Mammogram, left breast, MLO view. 61 y/o patient.
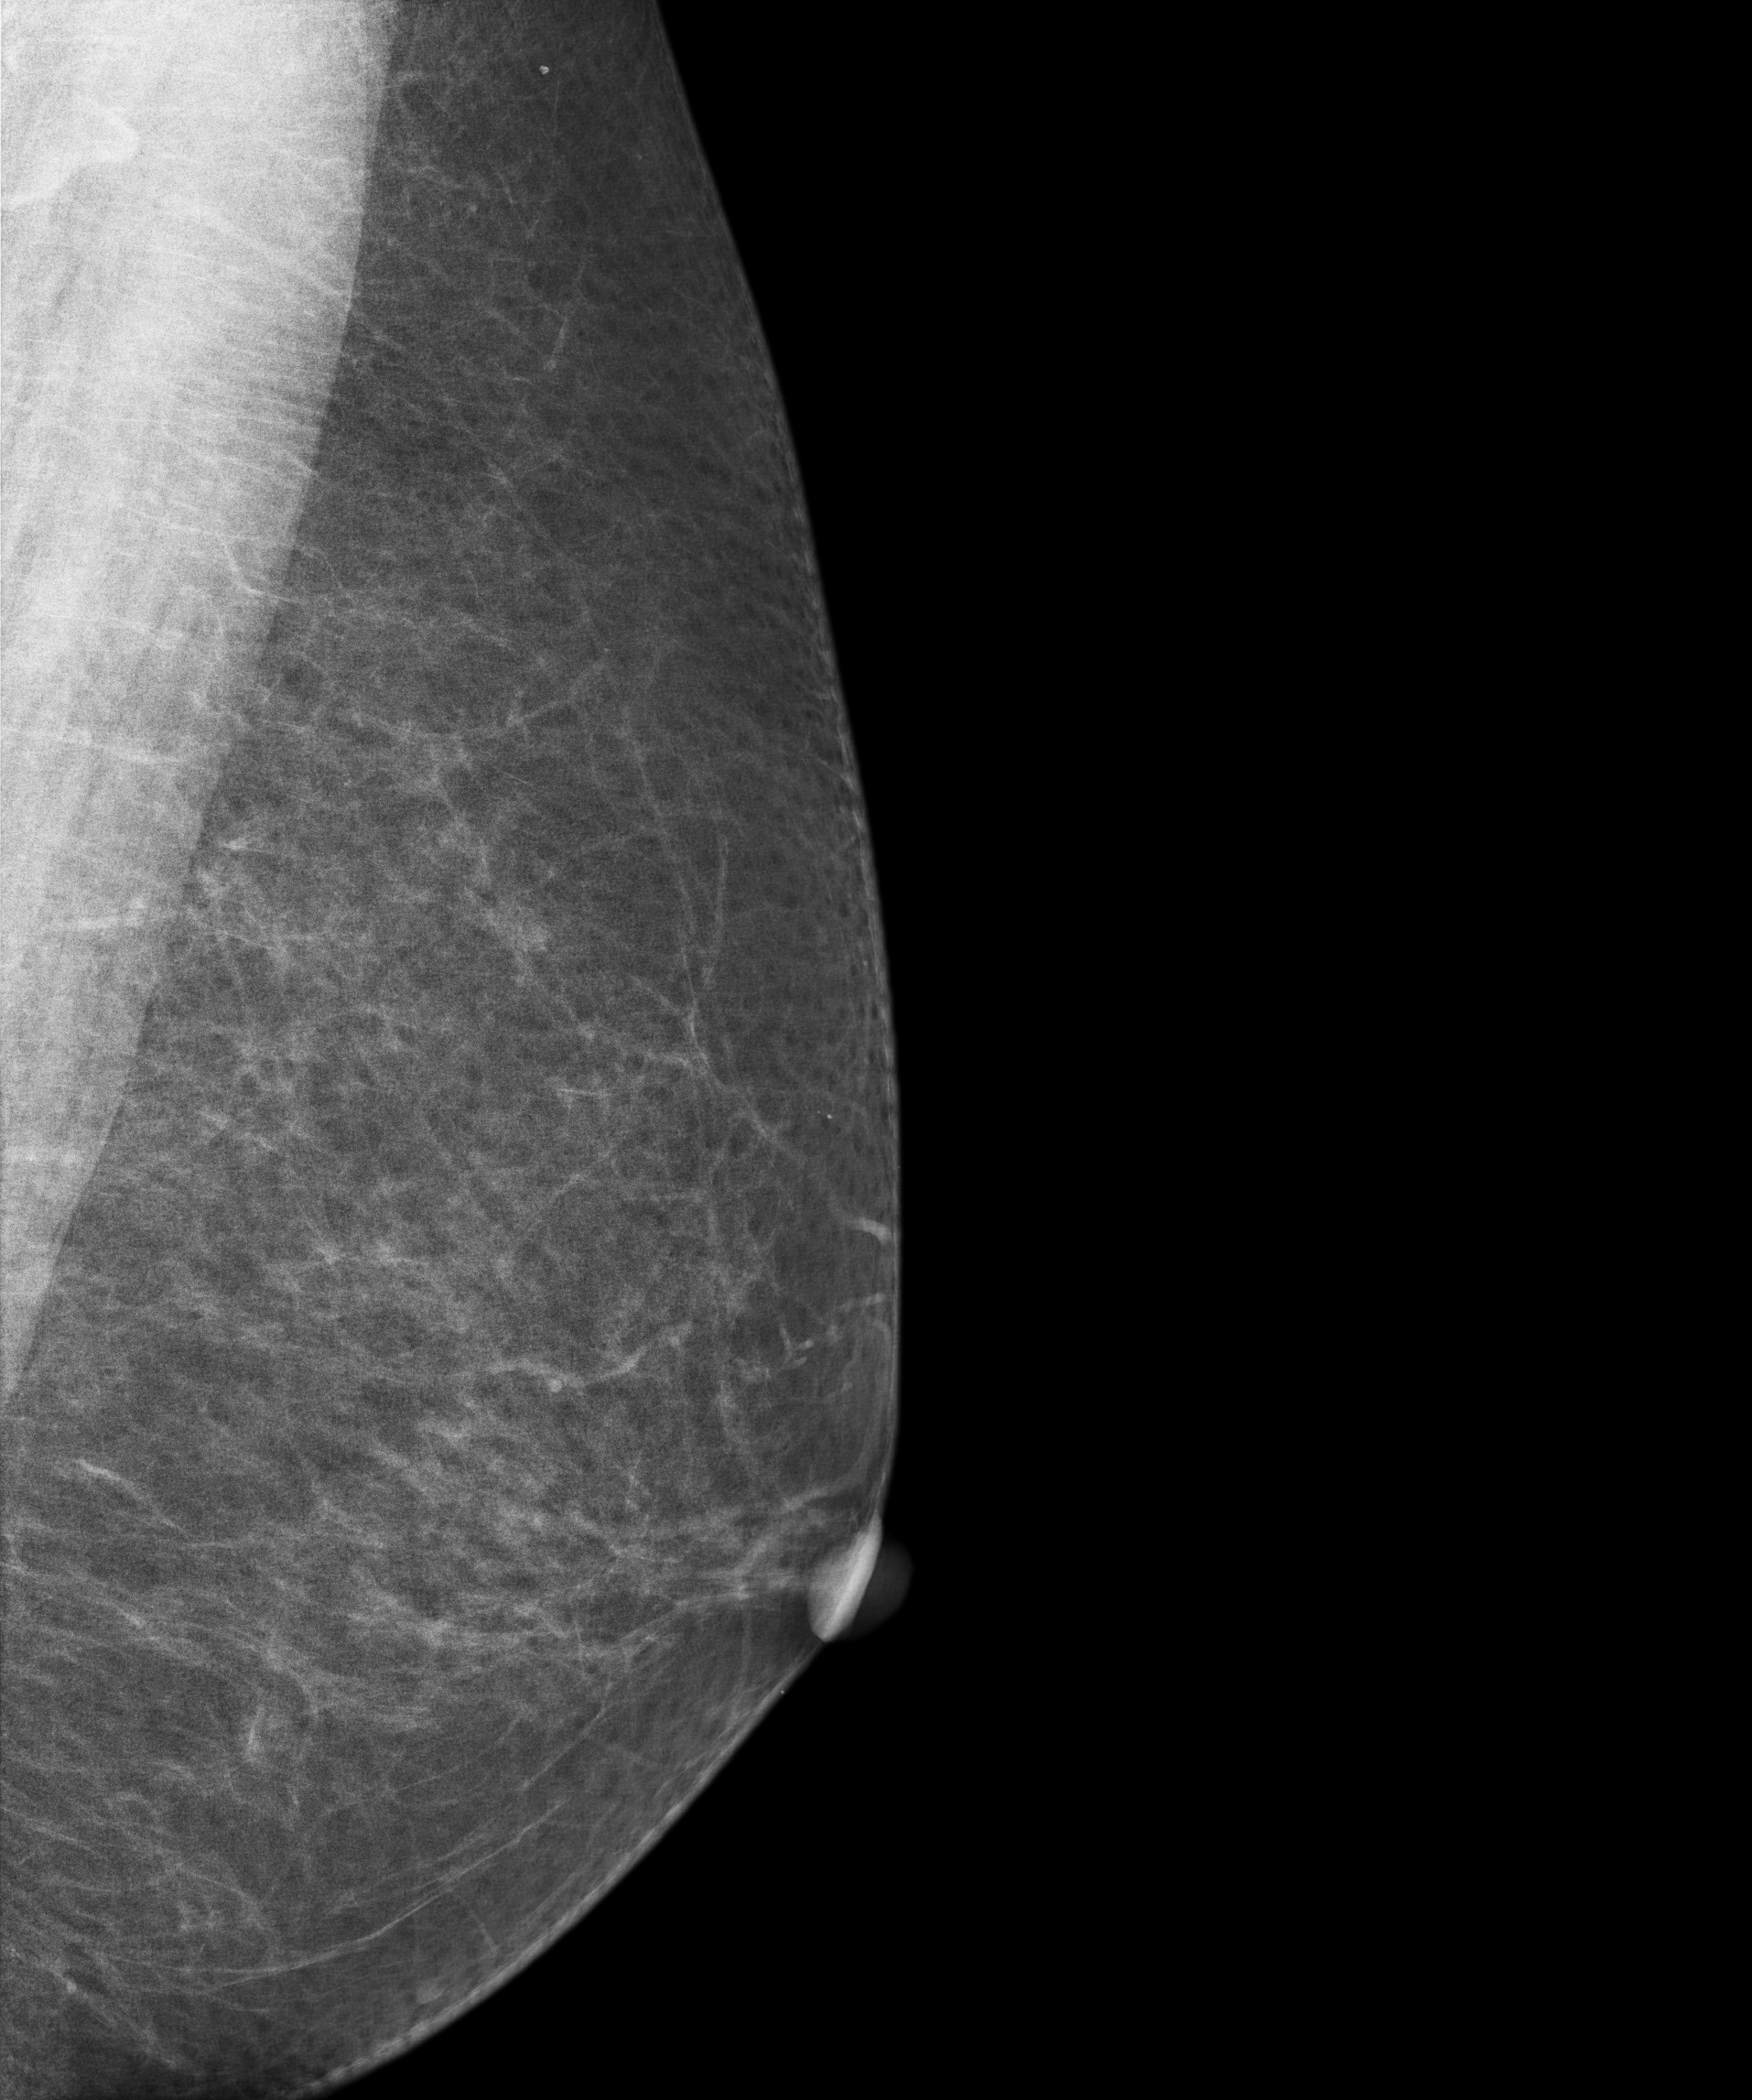
Contralateral breast — no documented abnormality on this side.